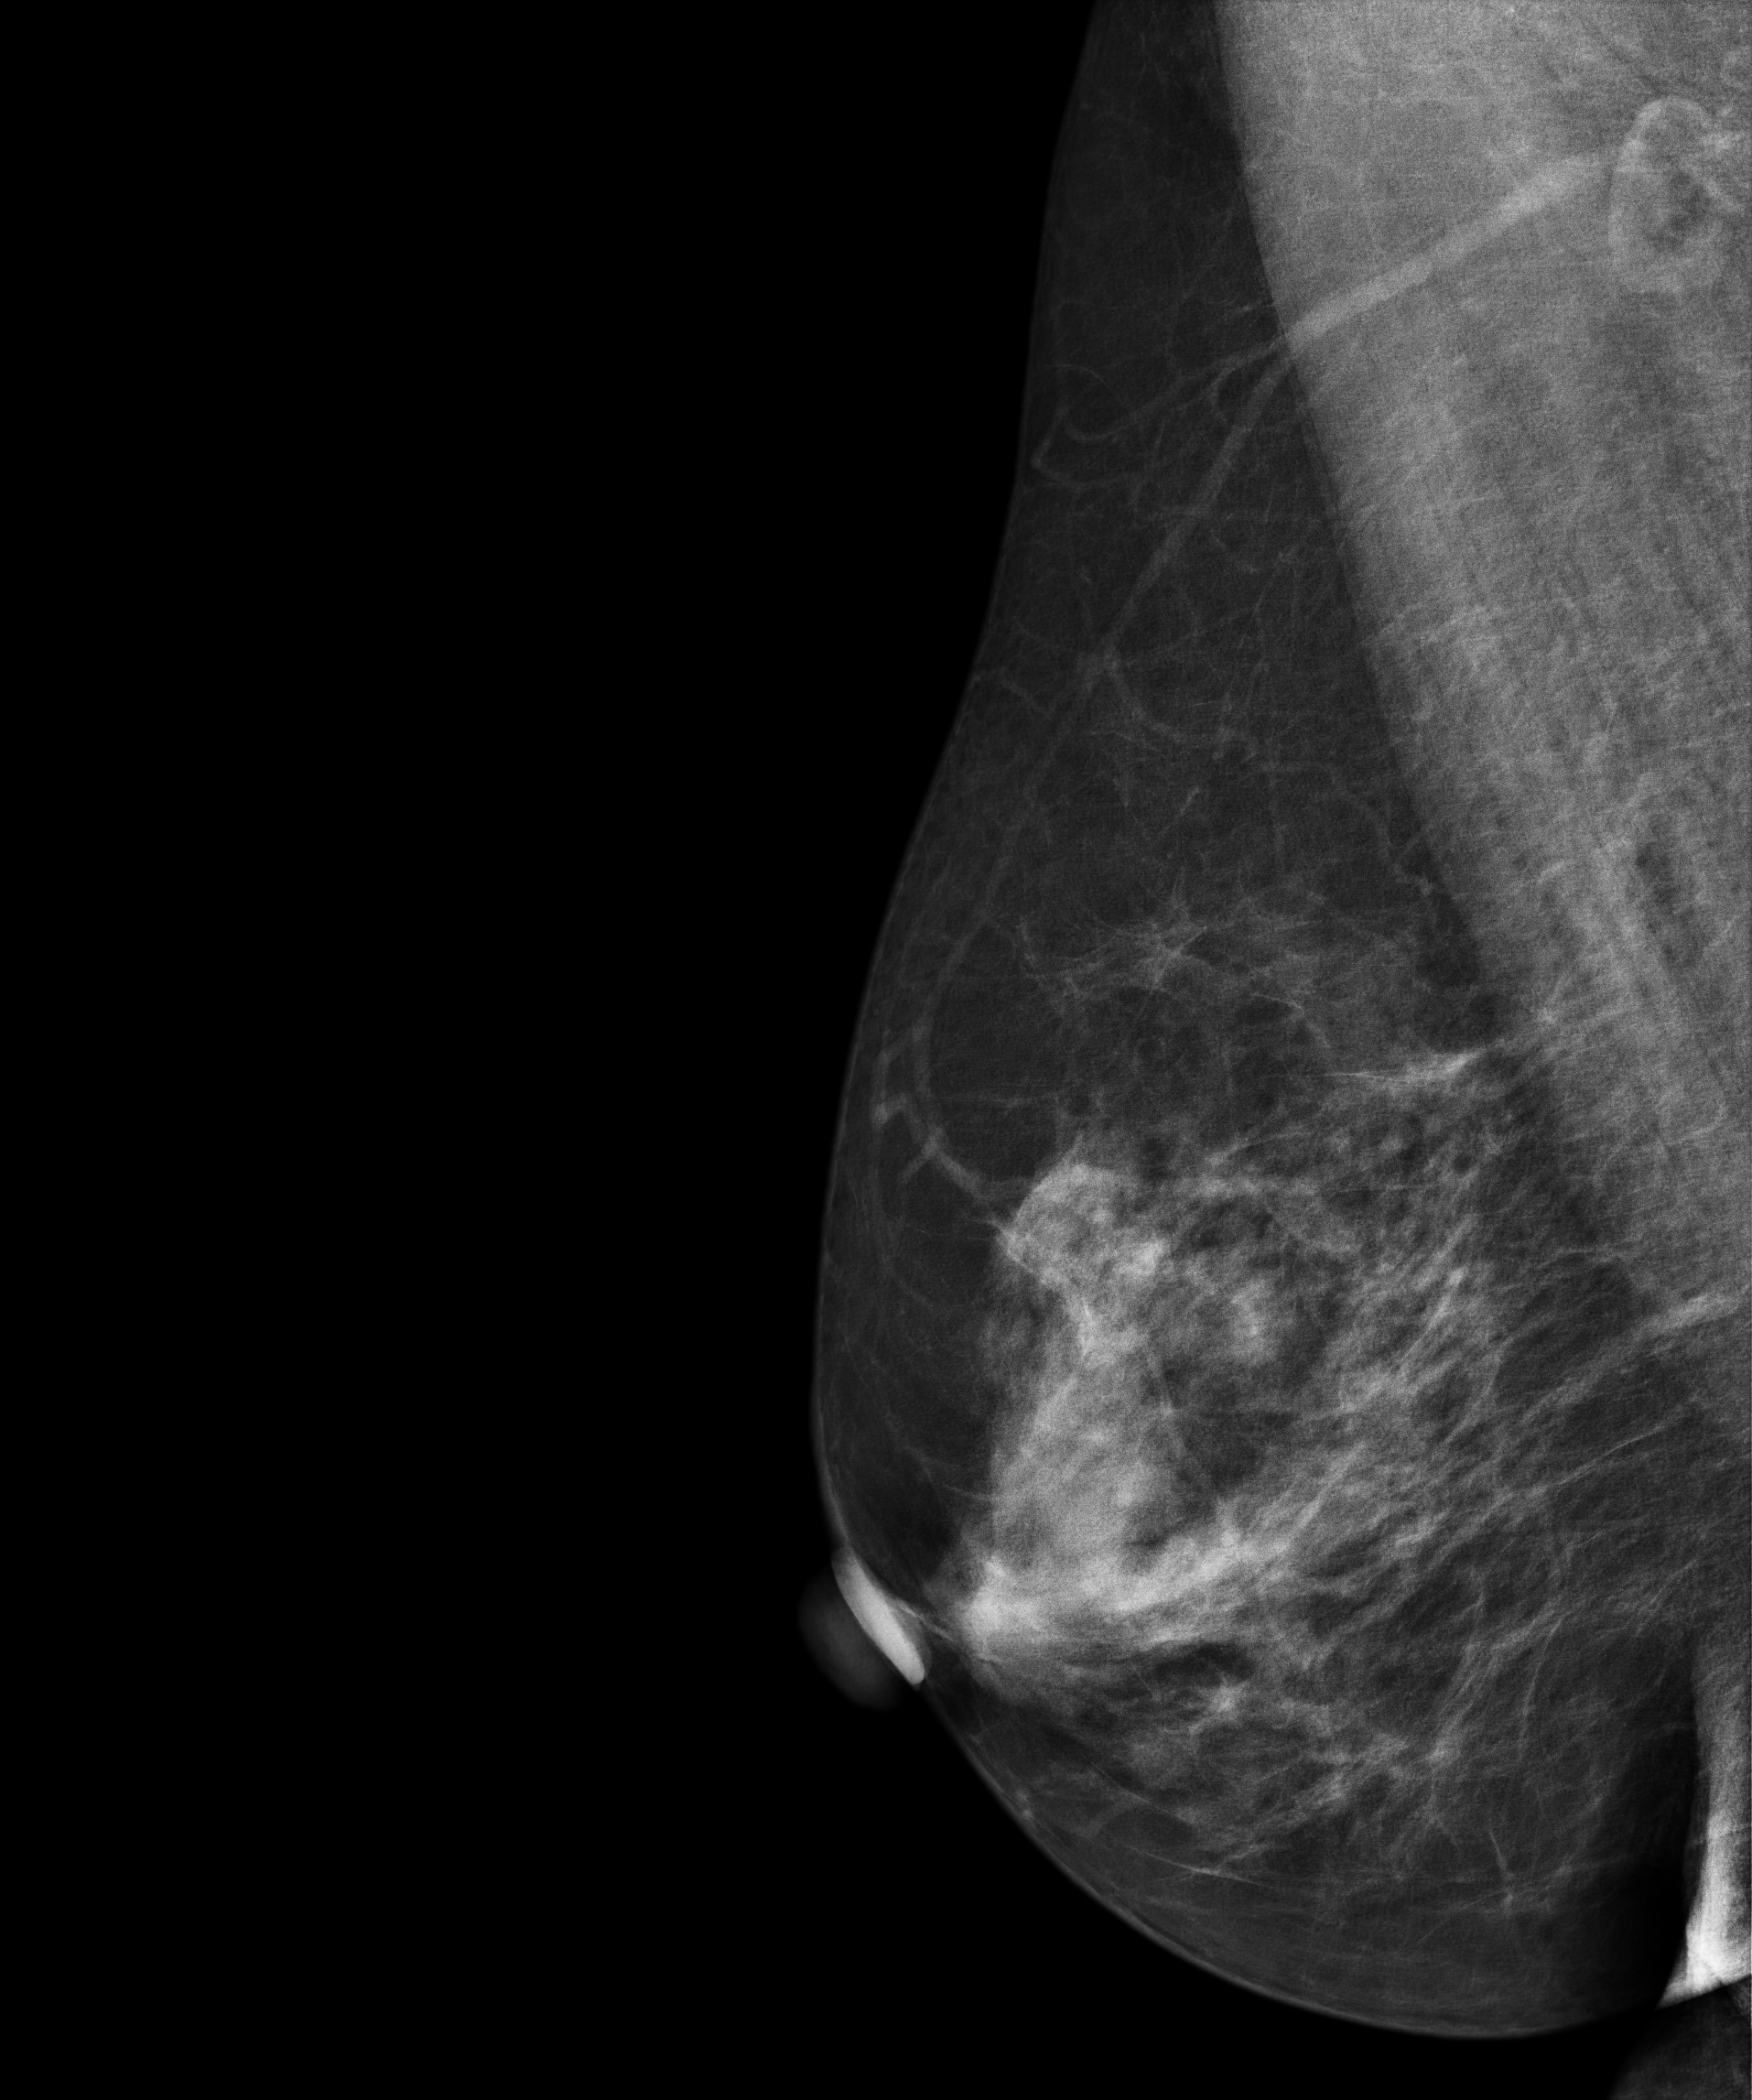
Right-breast mammogram, medio-lateral oblique. 69 y/o patient.
Contralateral breast — no documented abnormality on this side.